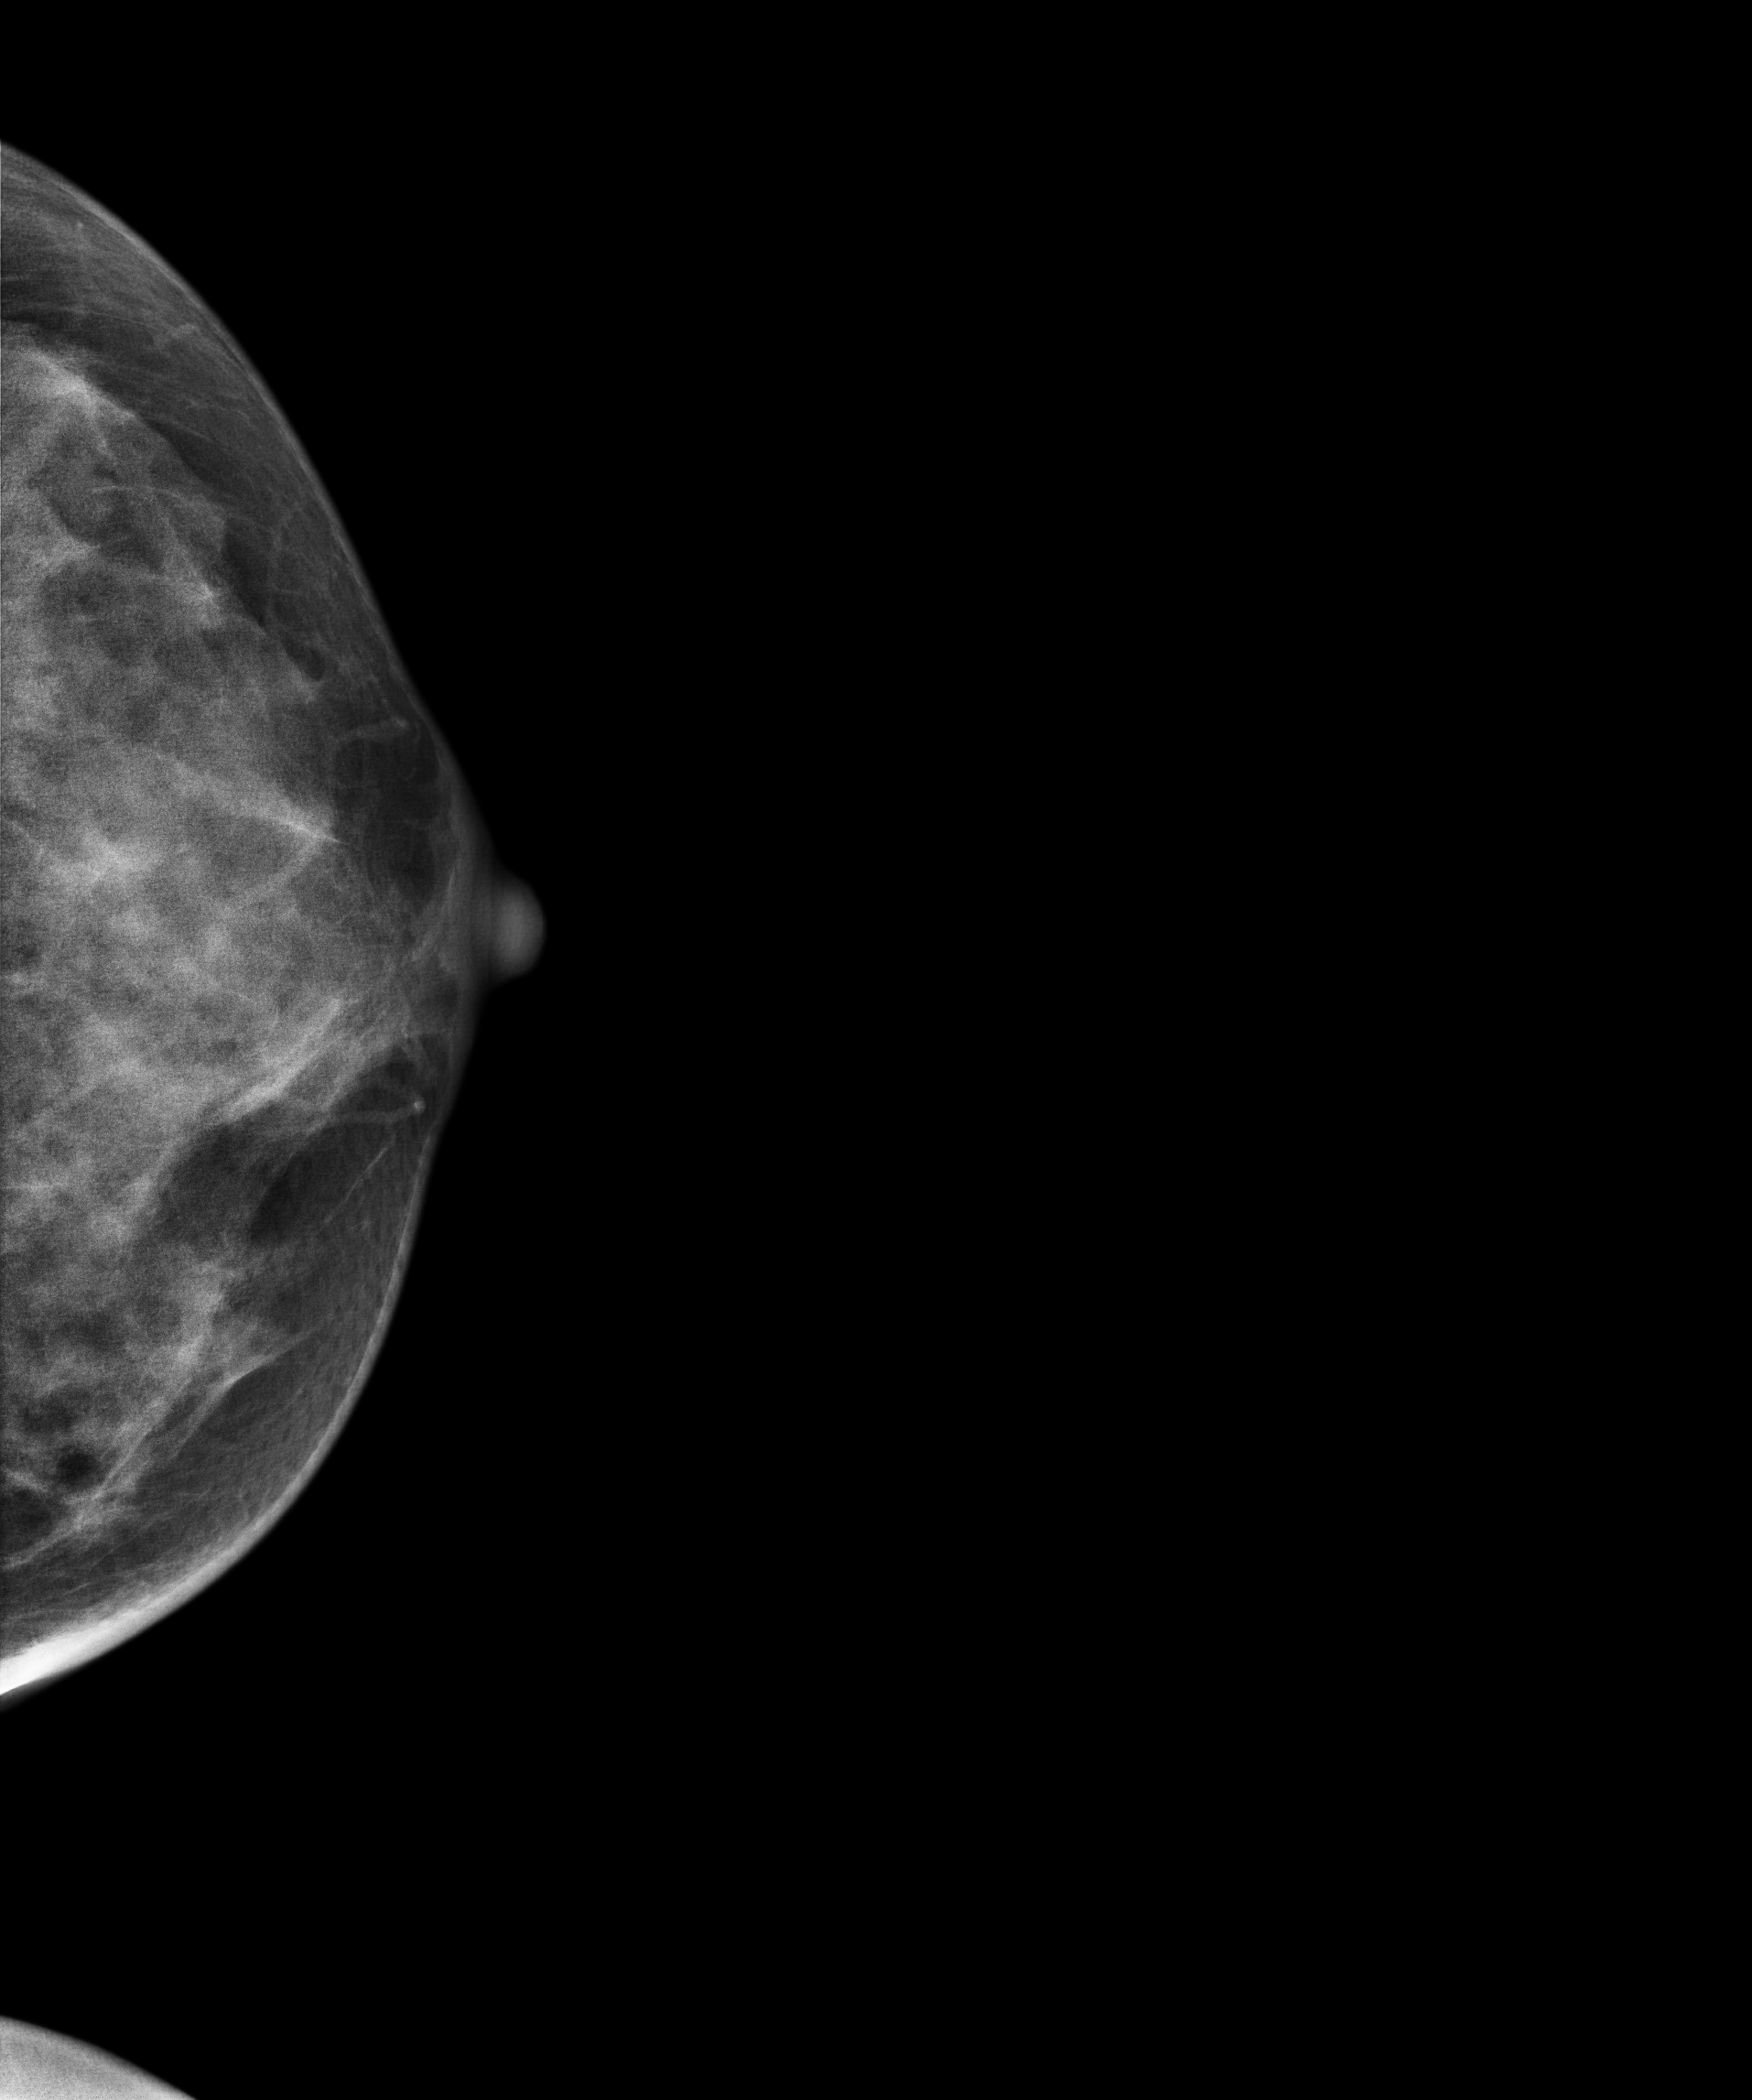
Mammogram — left CC. Patient age 35.
Contralateral breast — no documented abnormality on this side.